Mammogram — right CC. 46-year-old patient.
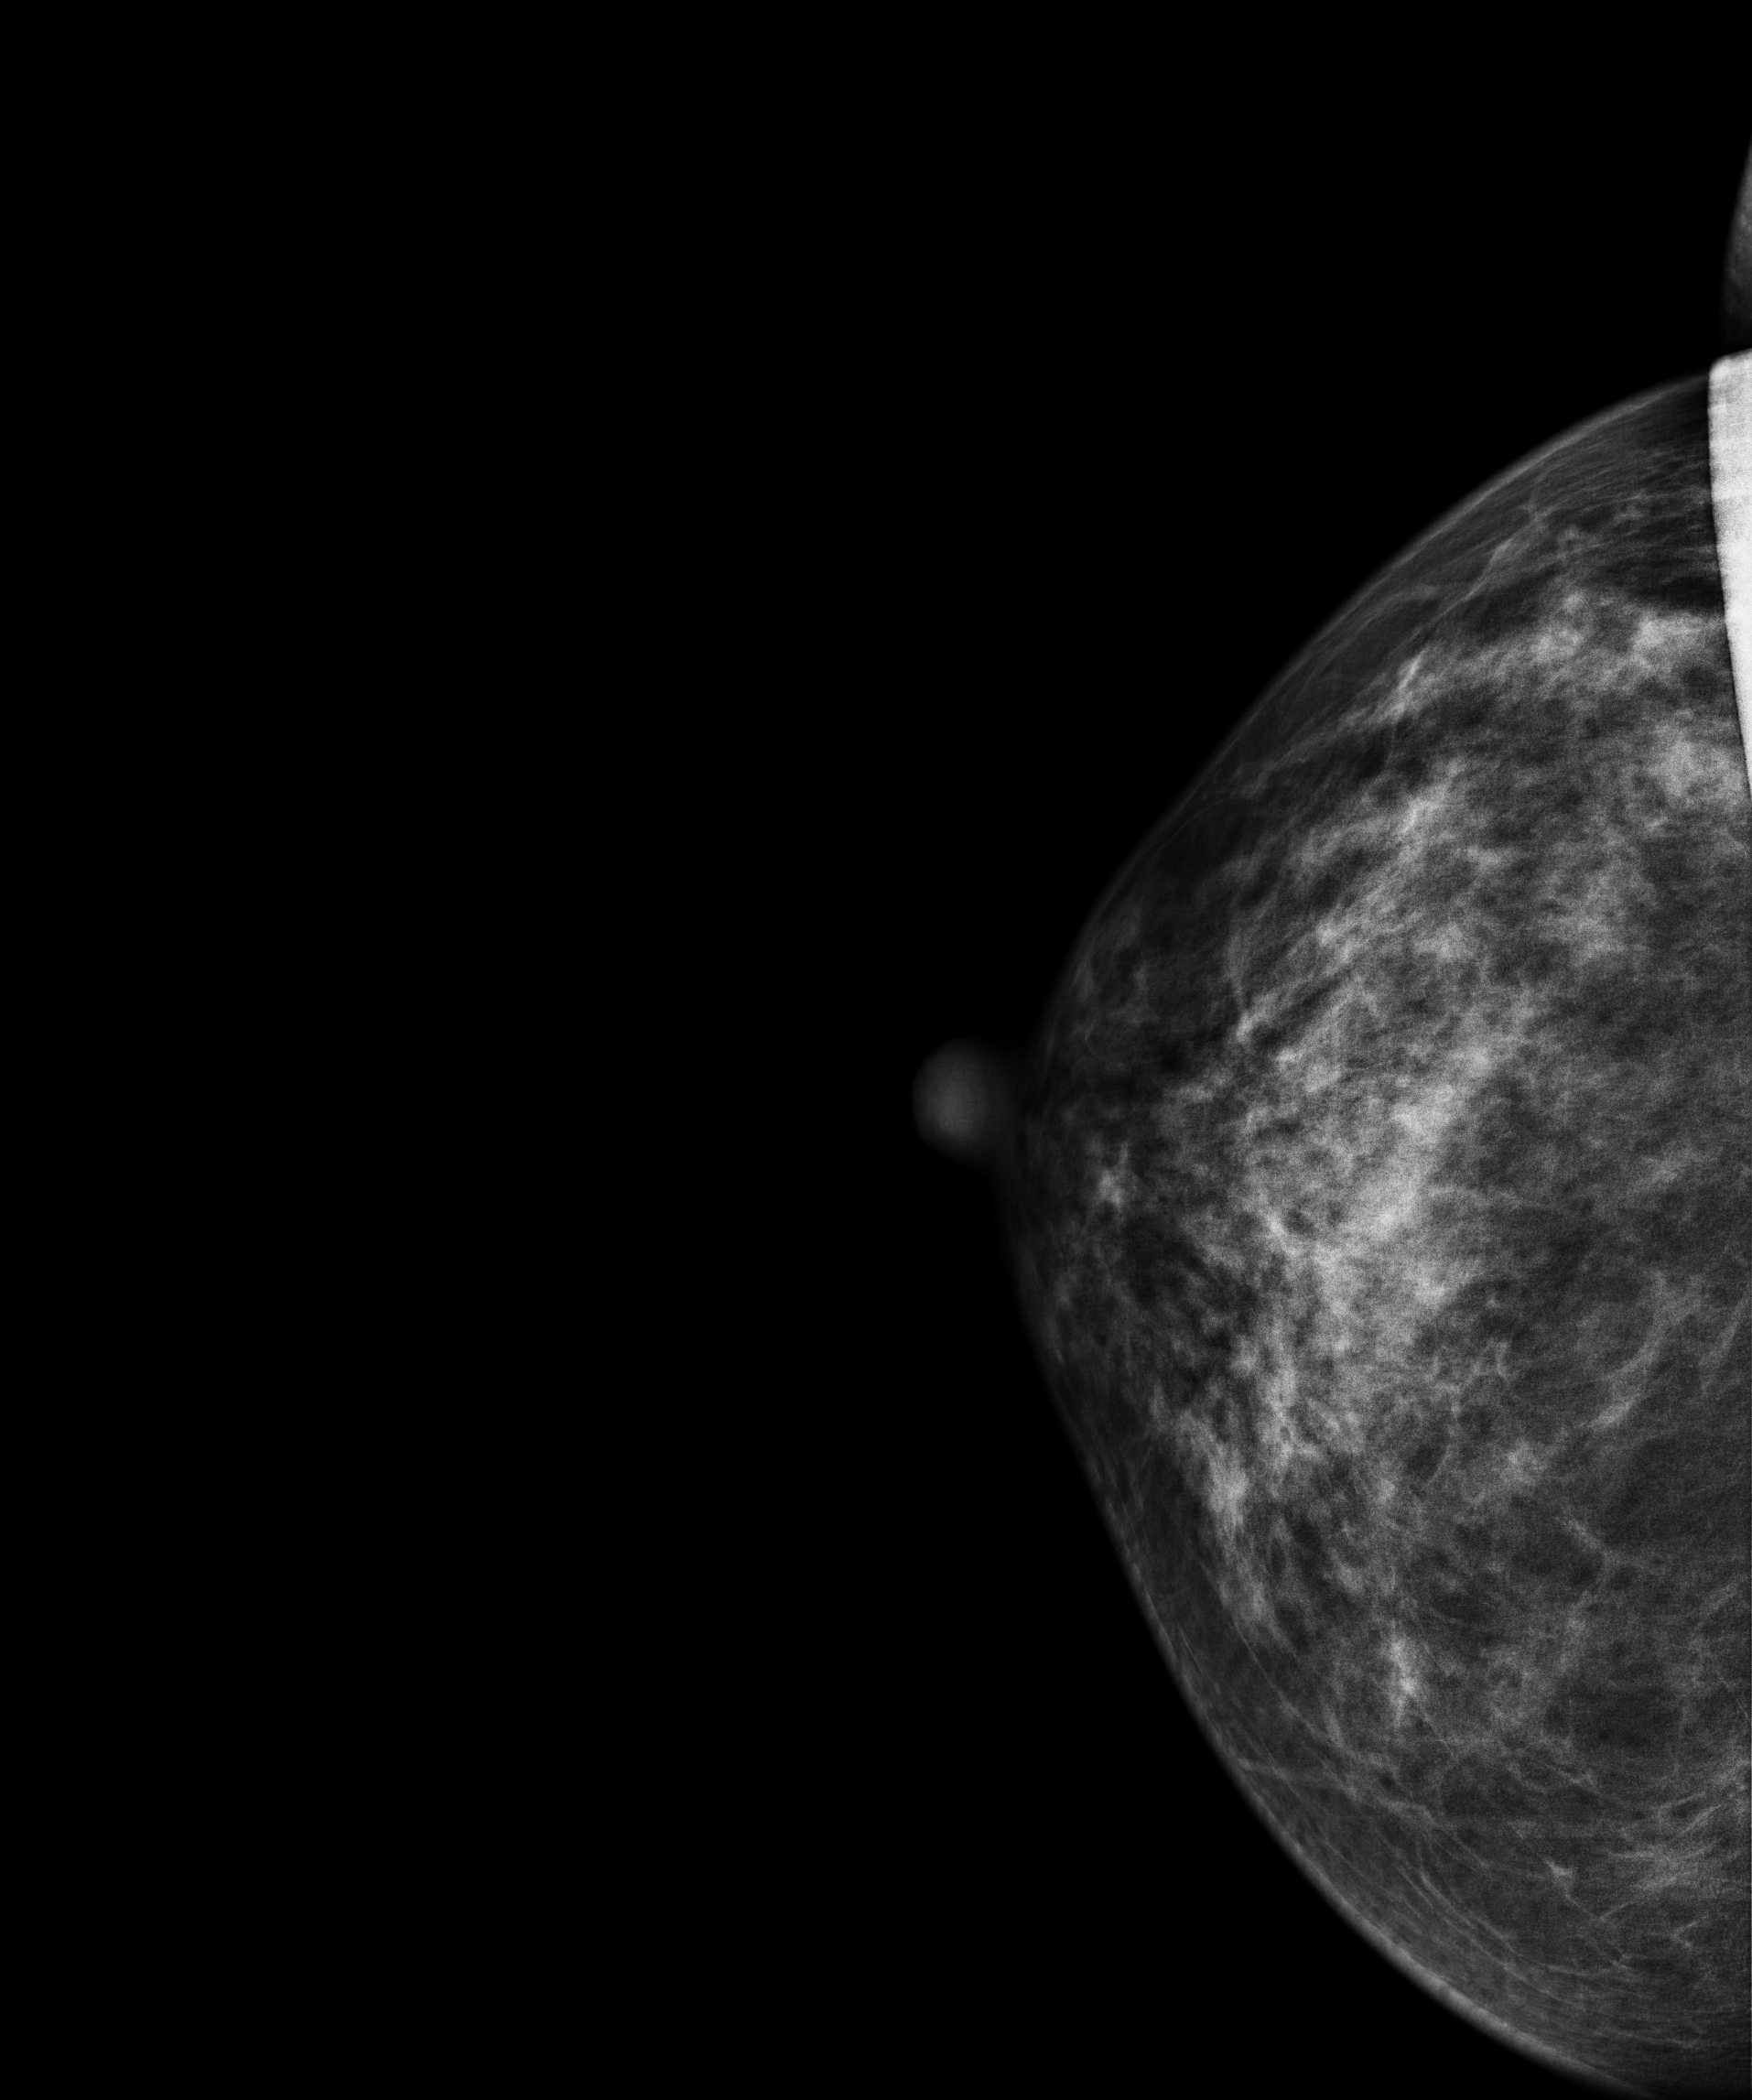
Contralateral breast — no documented abnormality on this side.